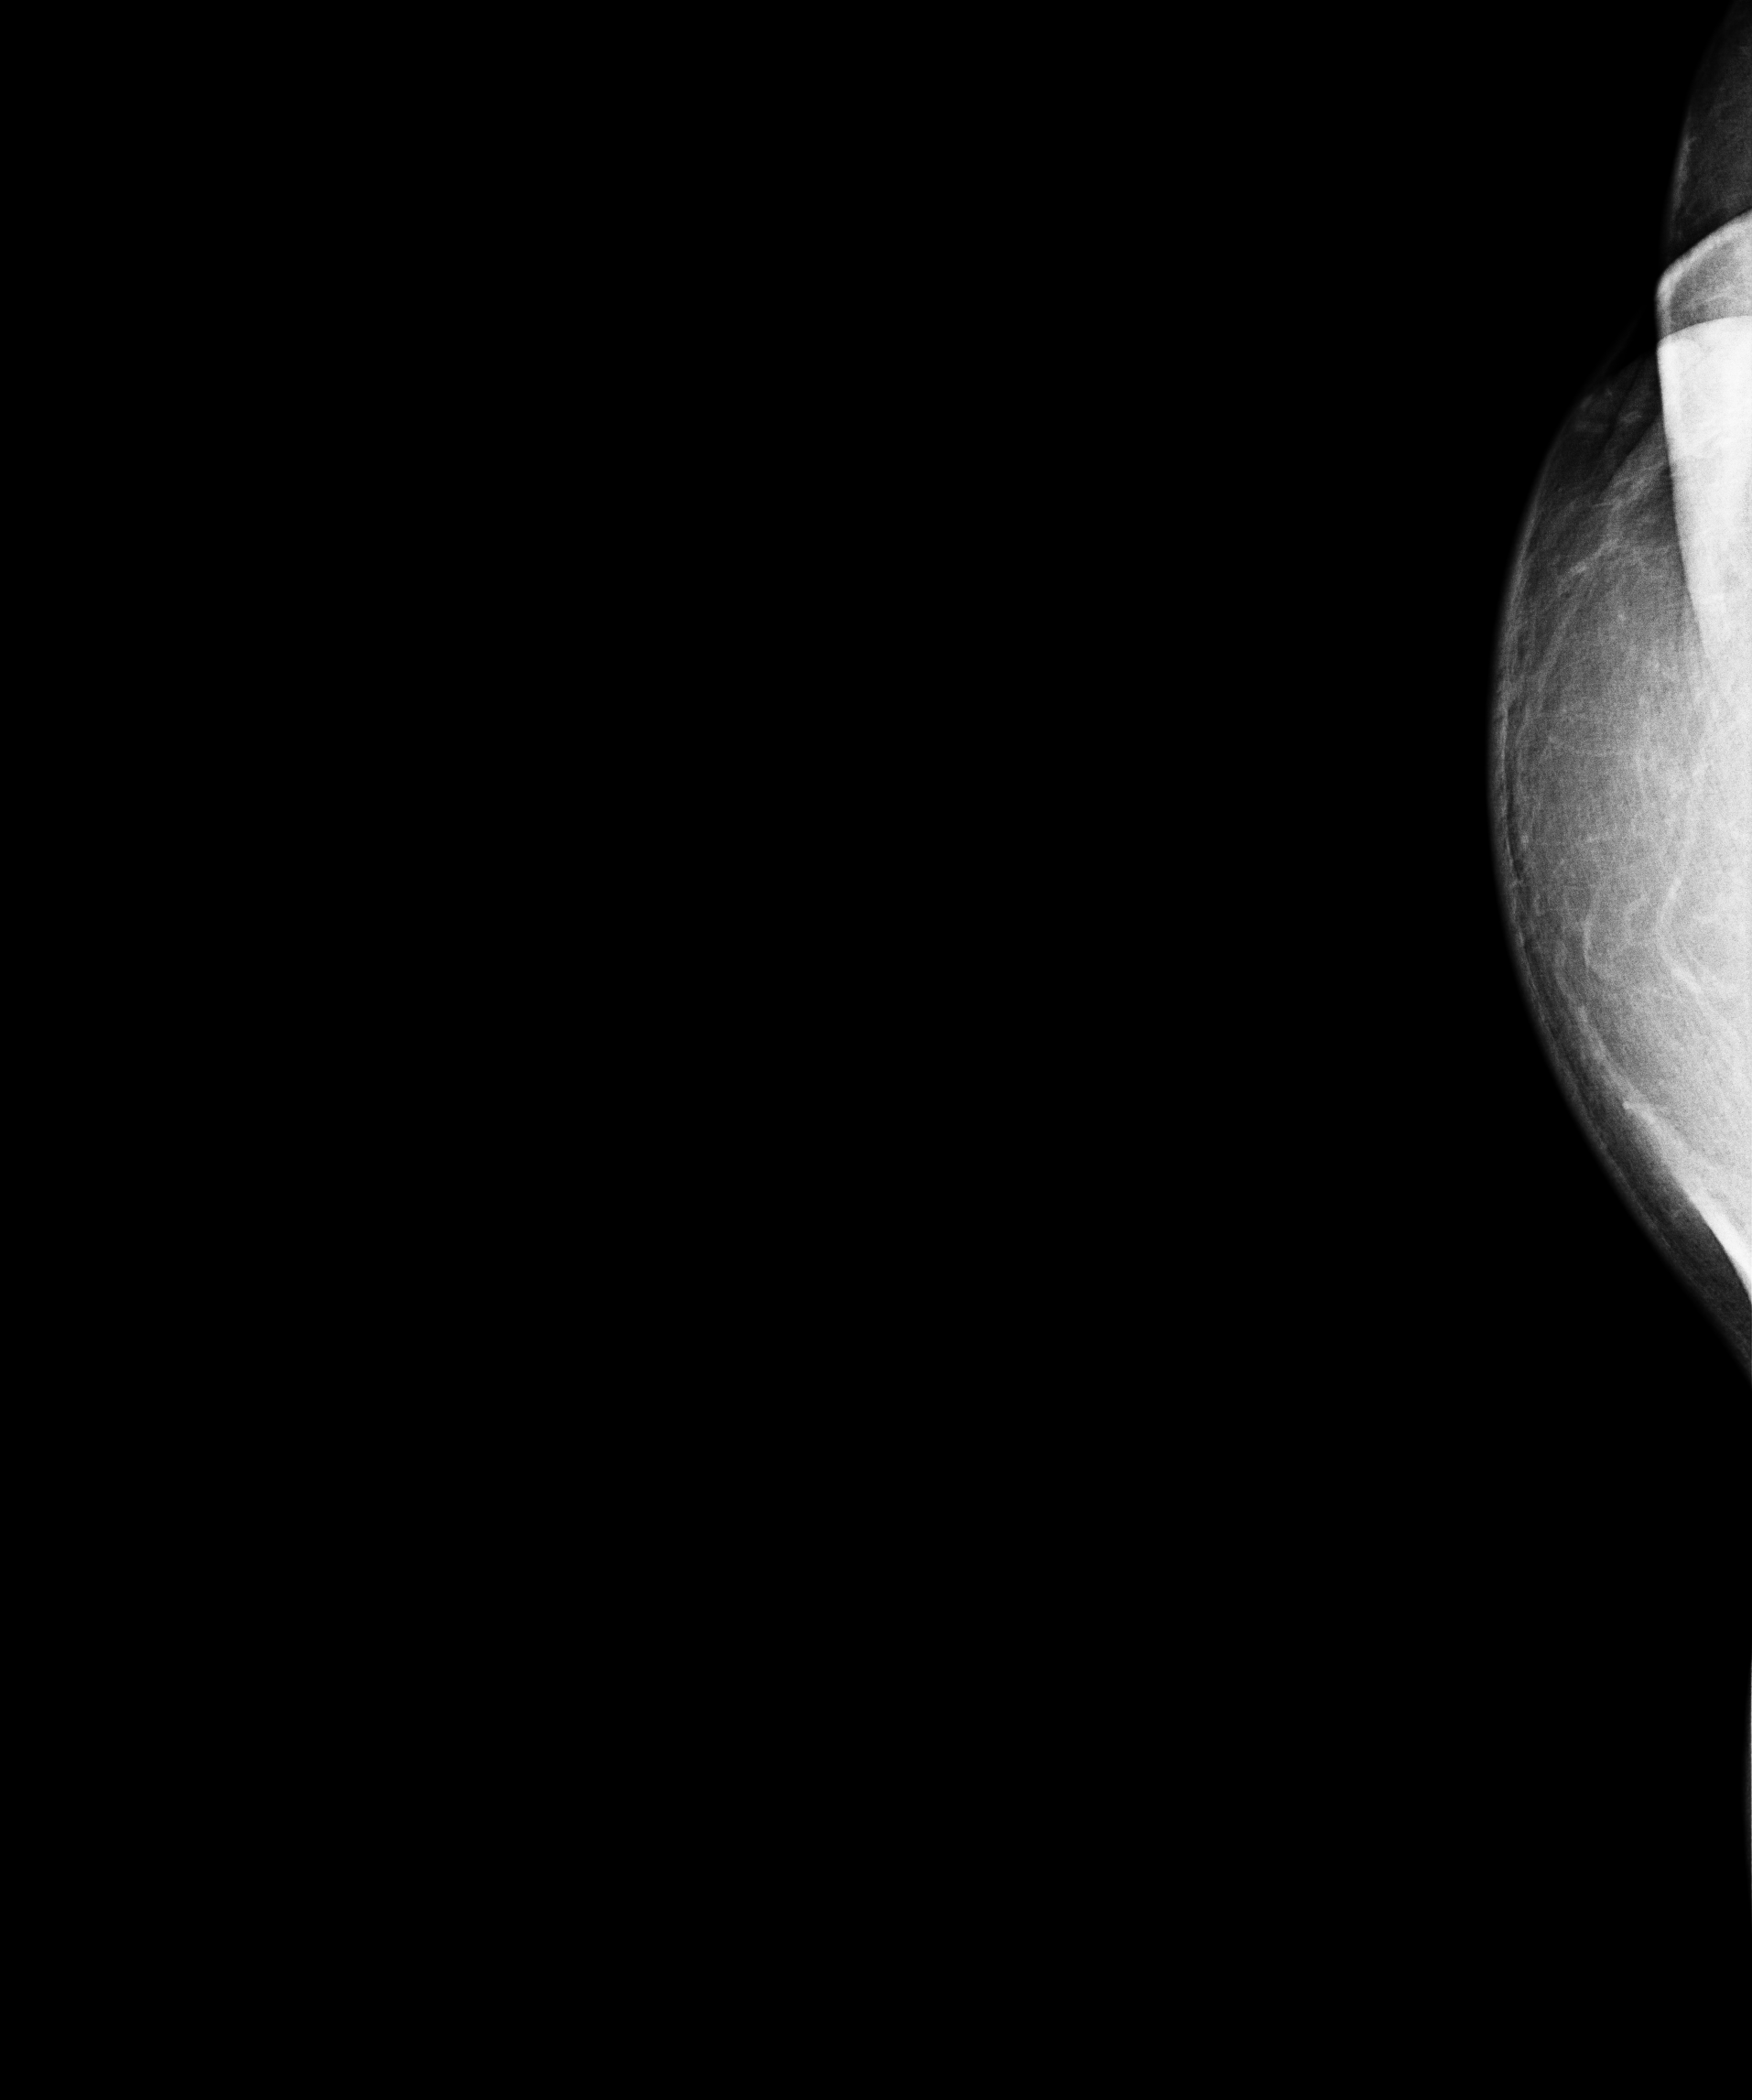
Mammogram, right breast, CC view. 66-year-old patient.
This breast has a mass, pathology-confirmed malignant. Molecular subtype: luminal A.